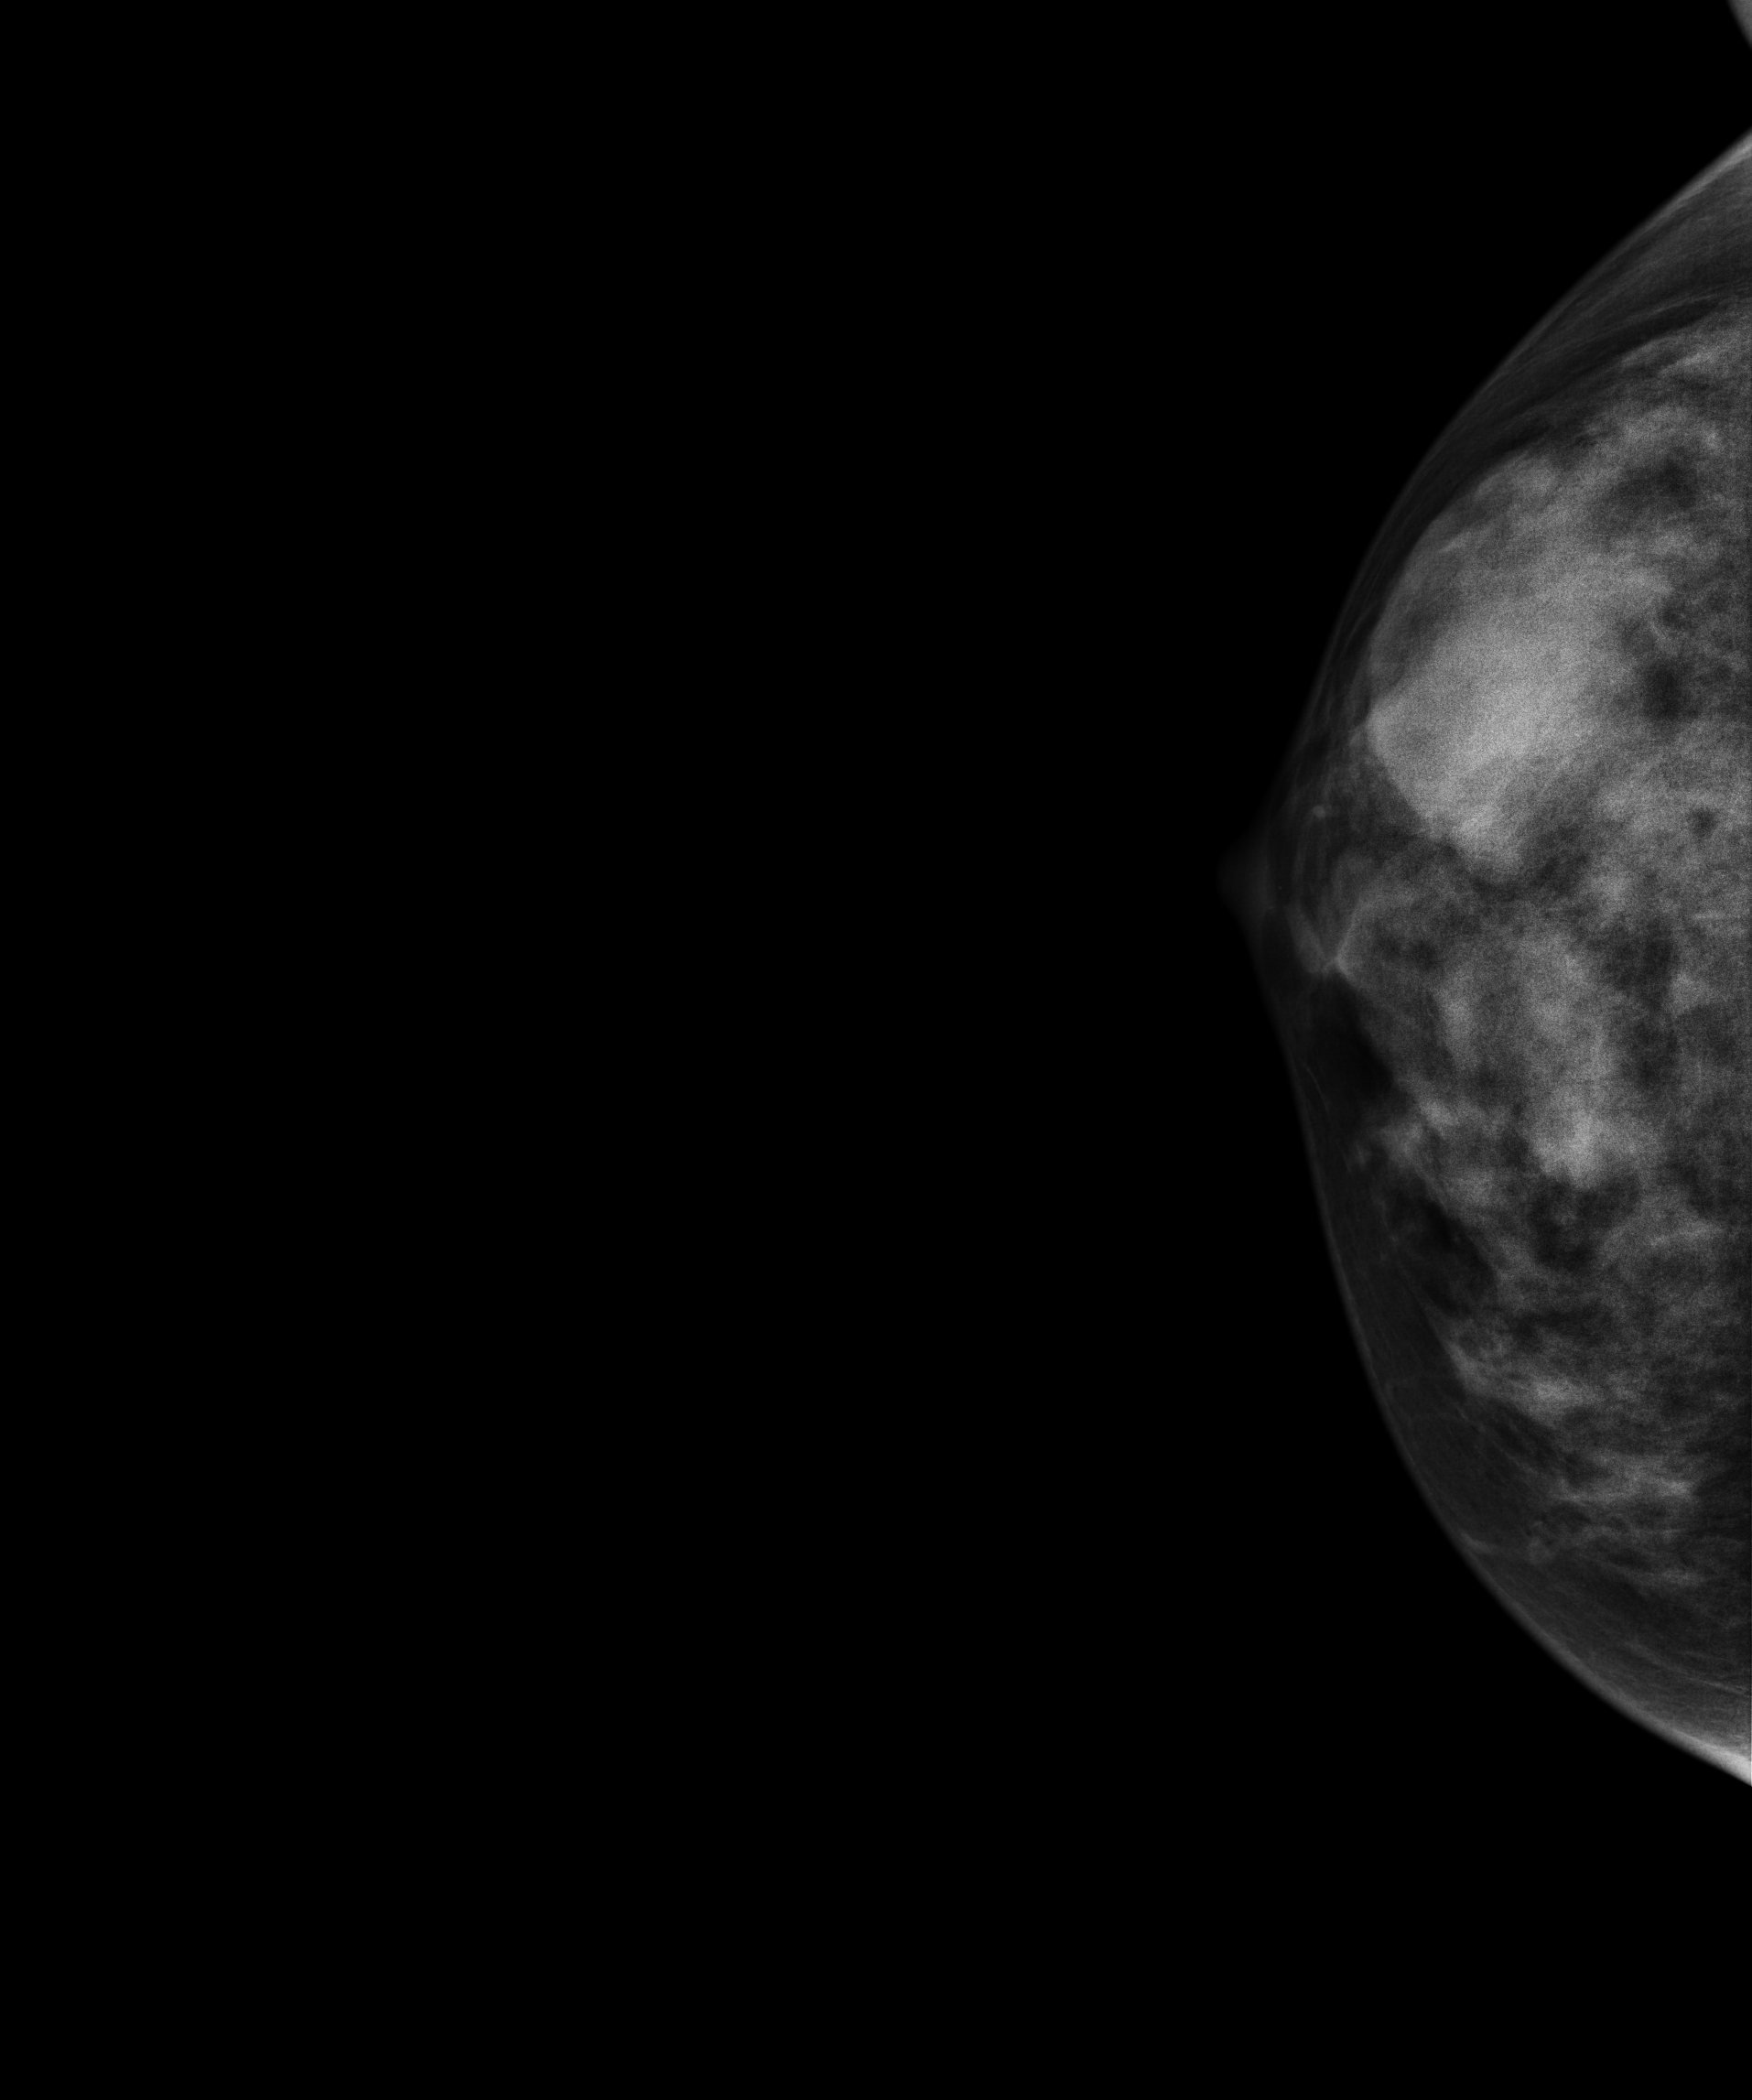
Right-breast mammogram, CC. Patient age 19.
This breast has a mass, biopsy-confirmed benign.